Digital mammography. Left breast, CC projection. 60-year-old patient.
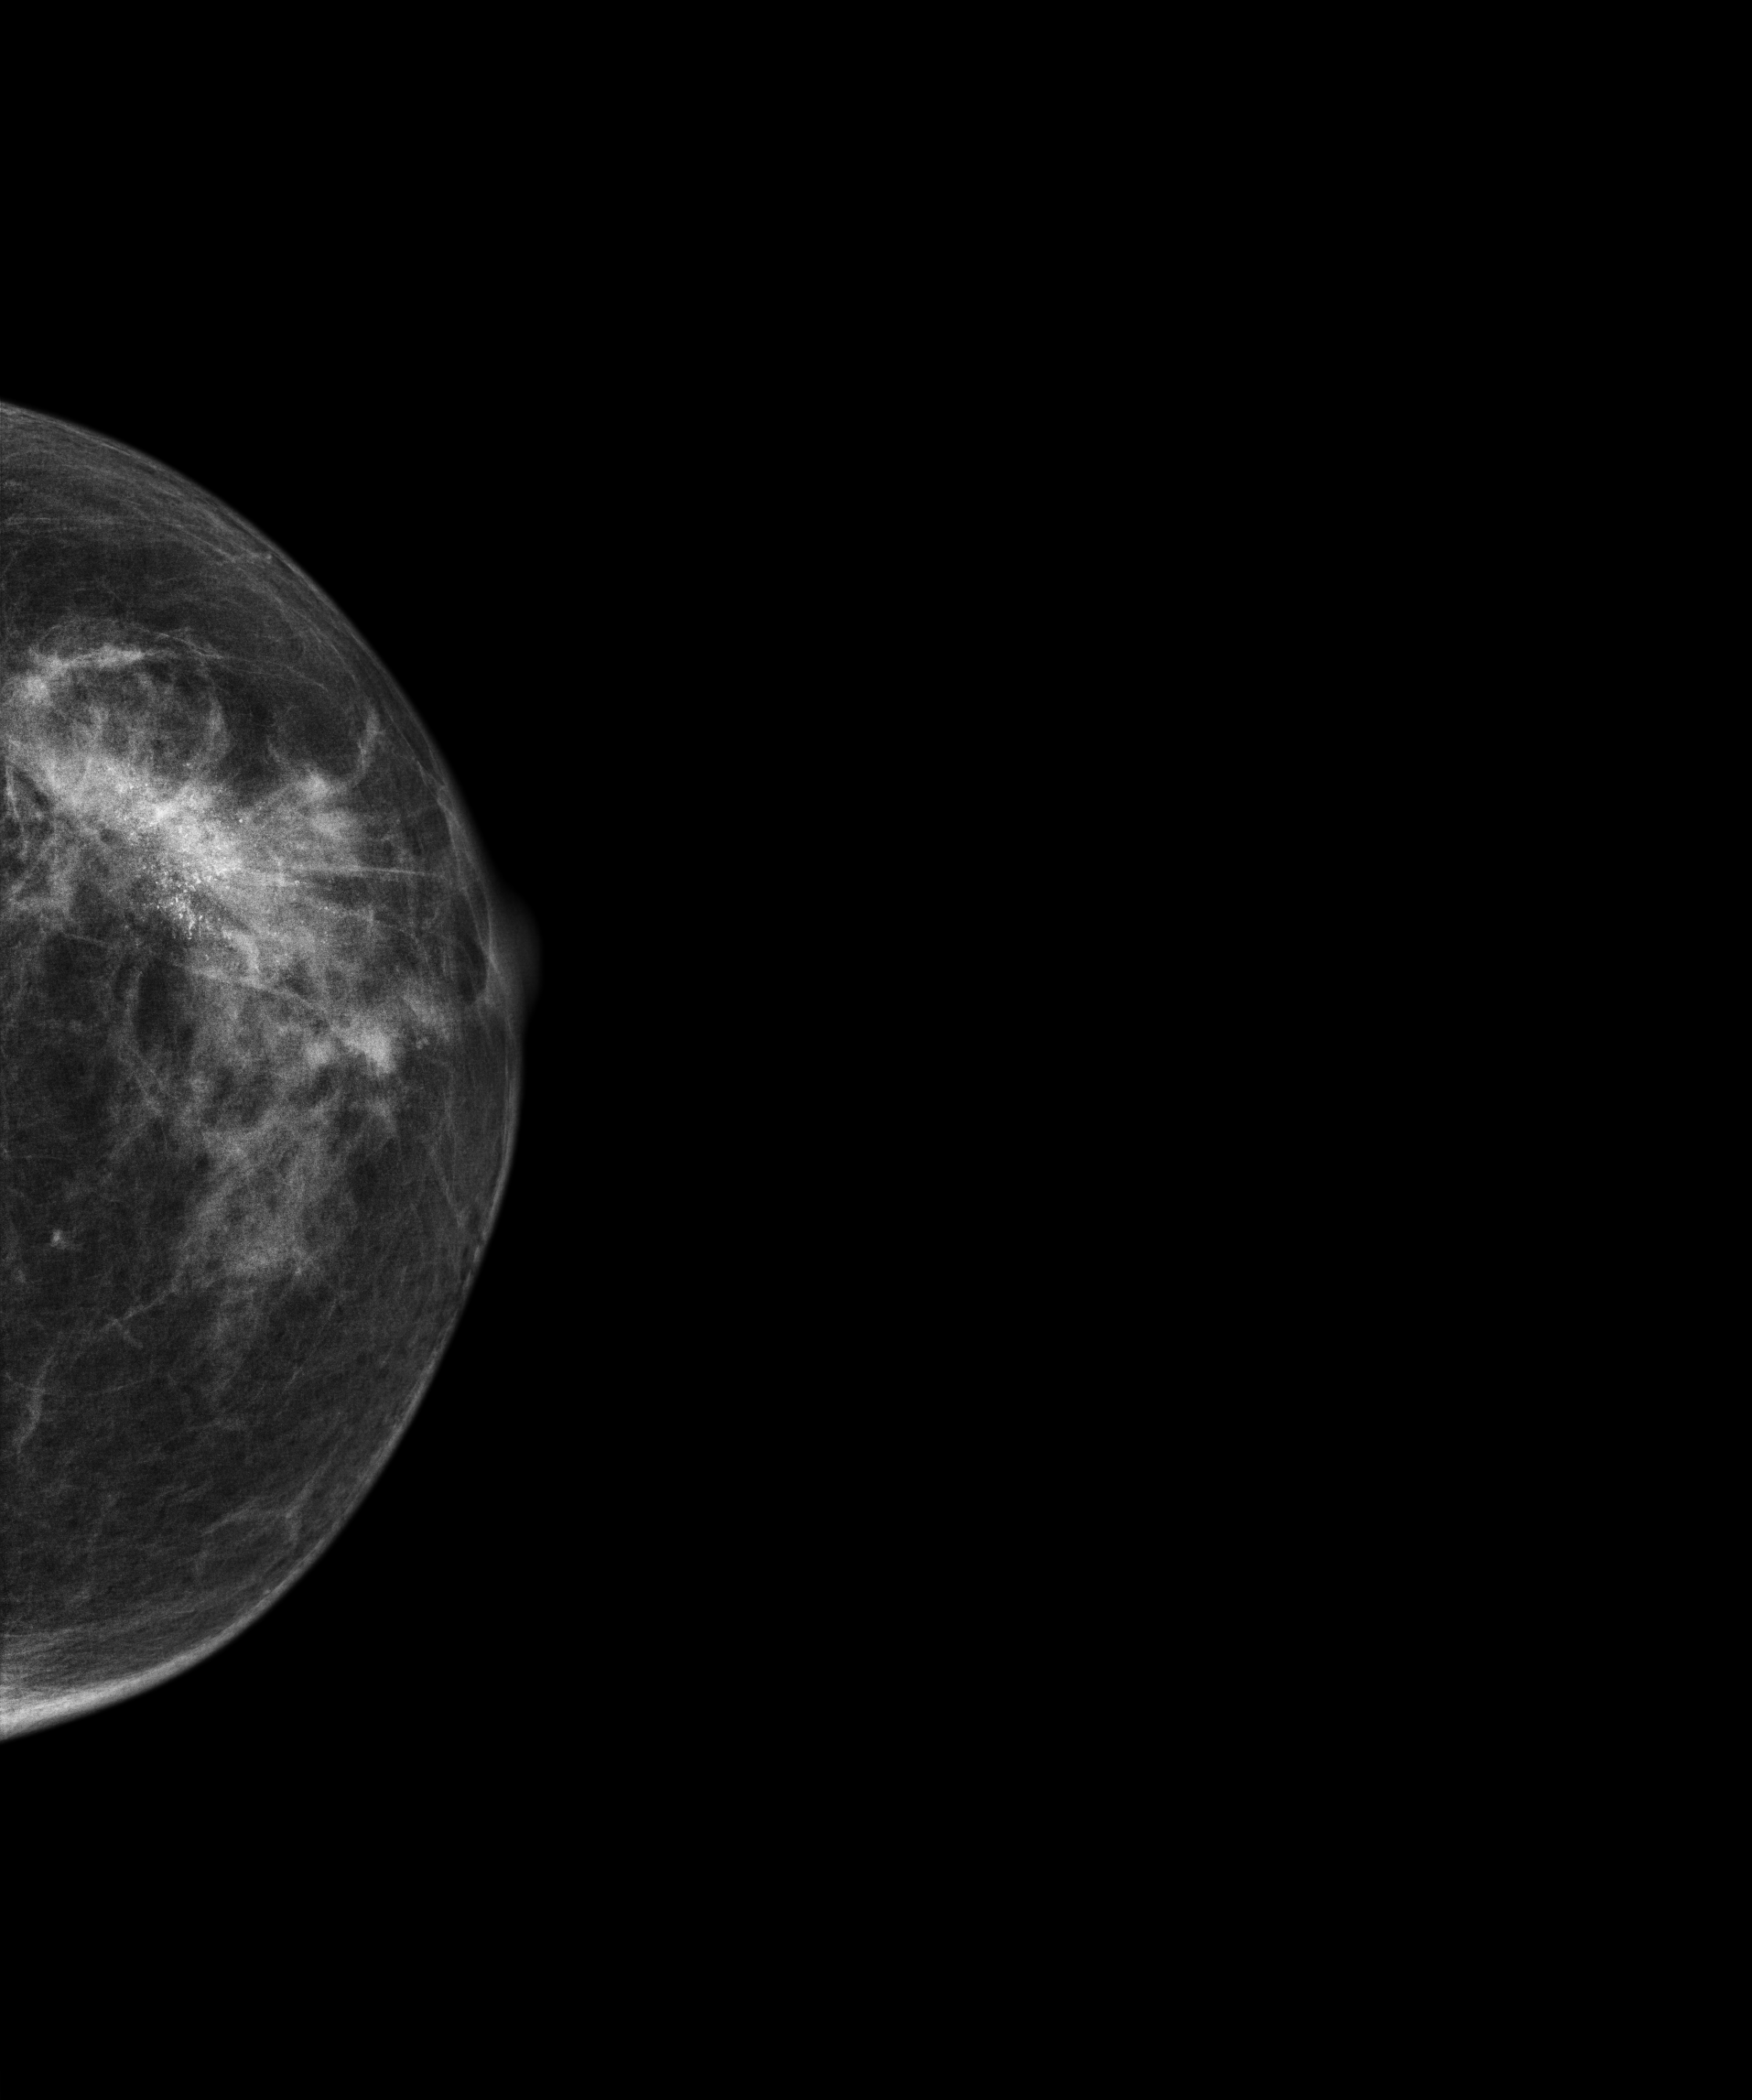
This breast has a mass and calcifications, histologically confirmed malignant.